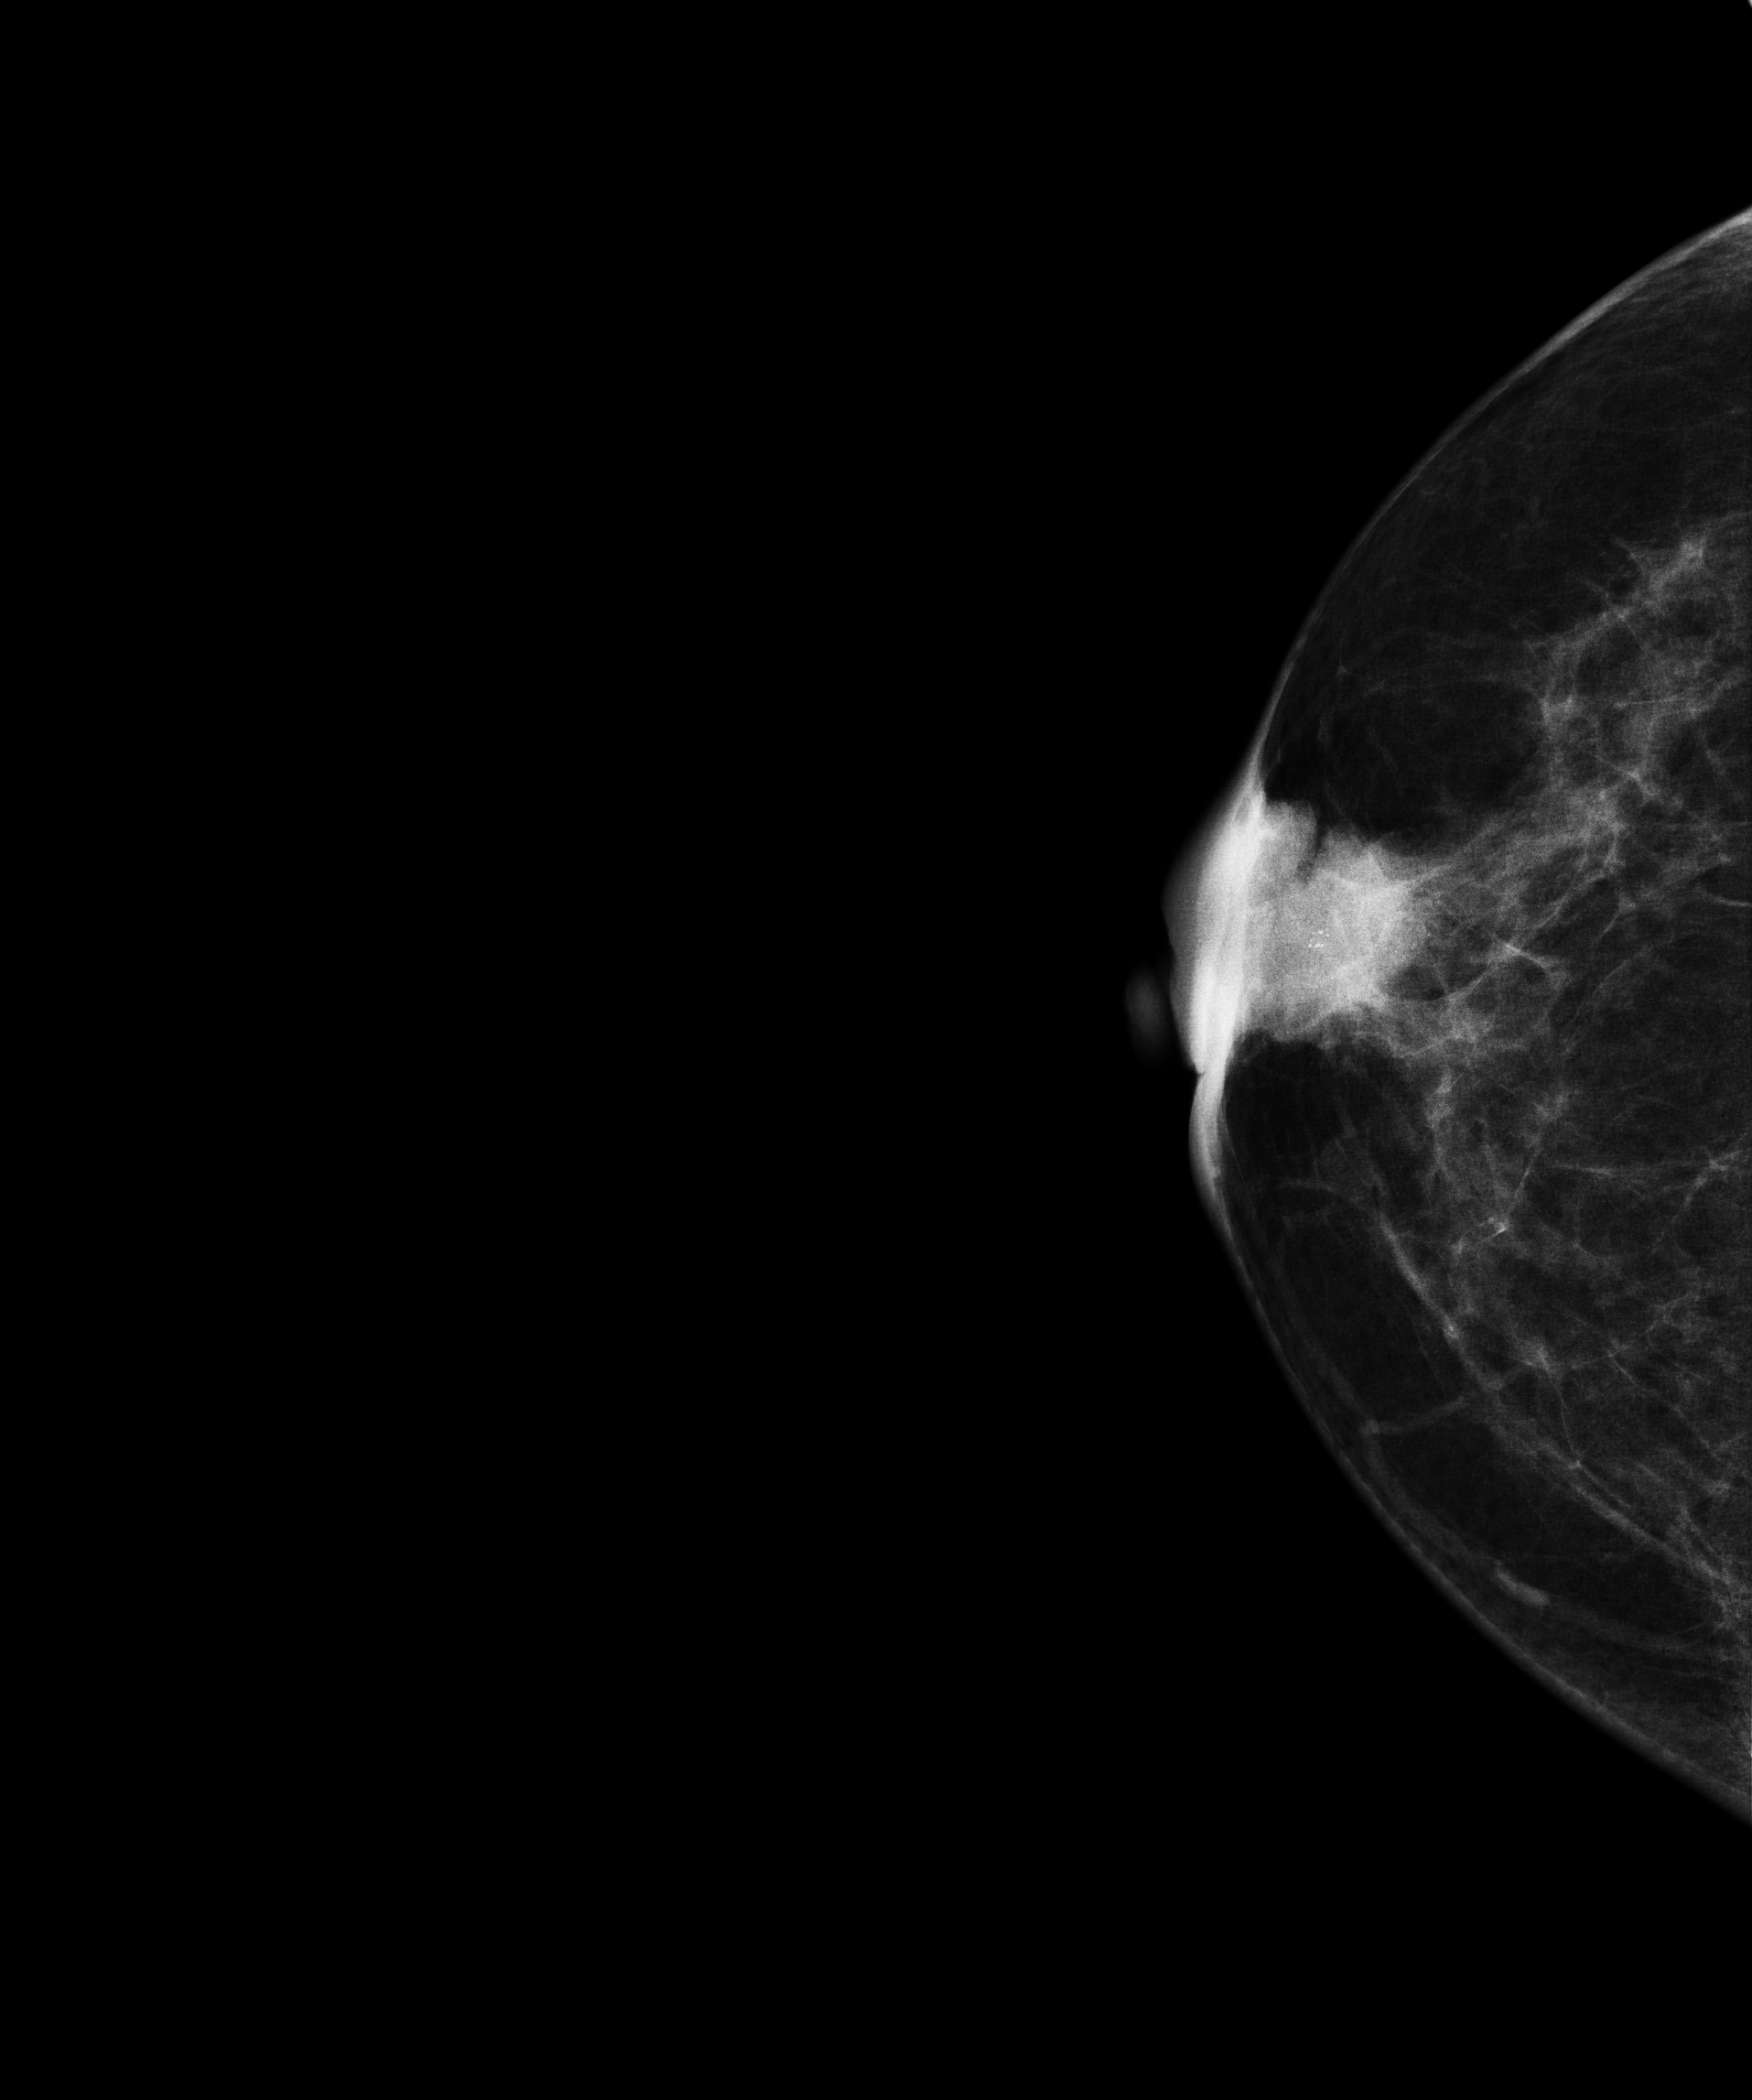
CC mammogram of the right breast. 51 y/o patient.
This breast has a mass and calcifications, biopsy-proven malignant. Molecular subtype: luminal B.